Mammogram — left MLO. Patient age 50.
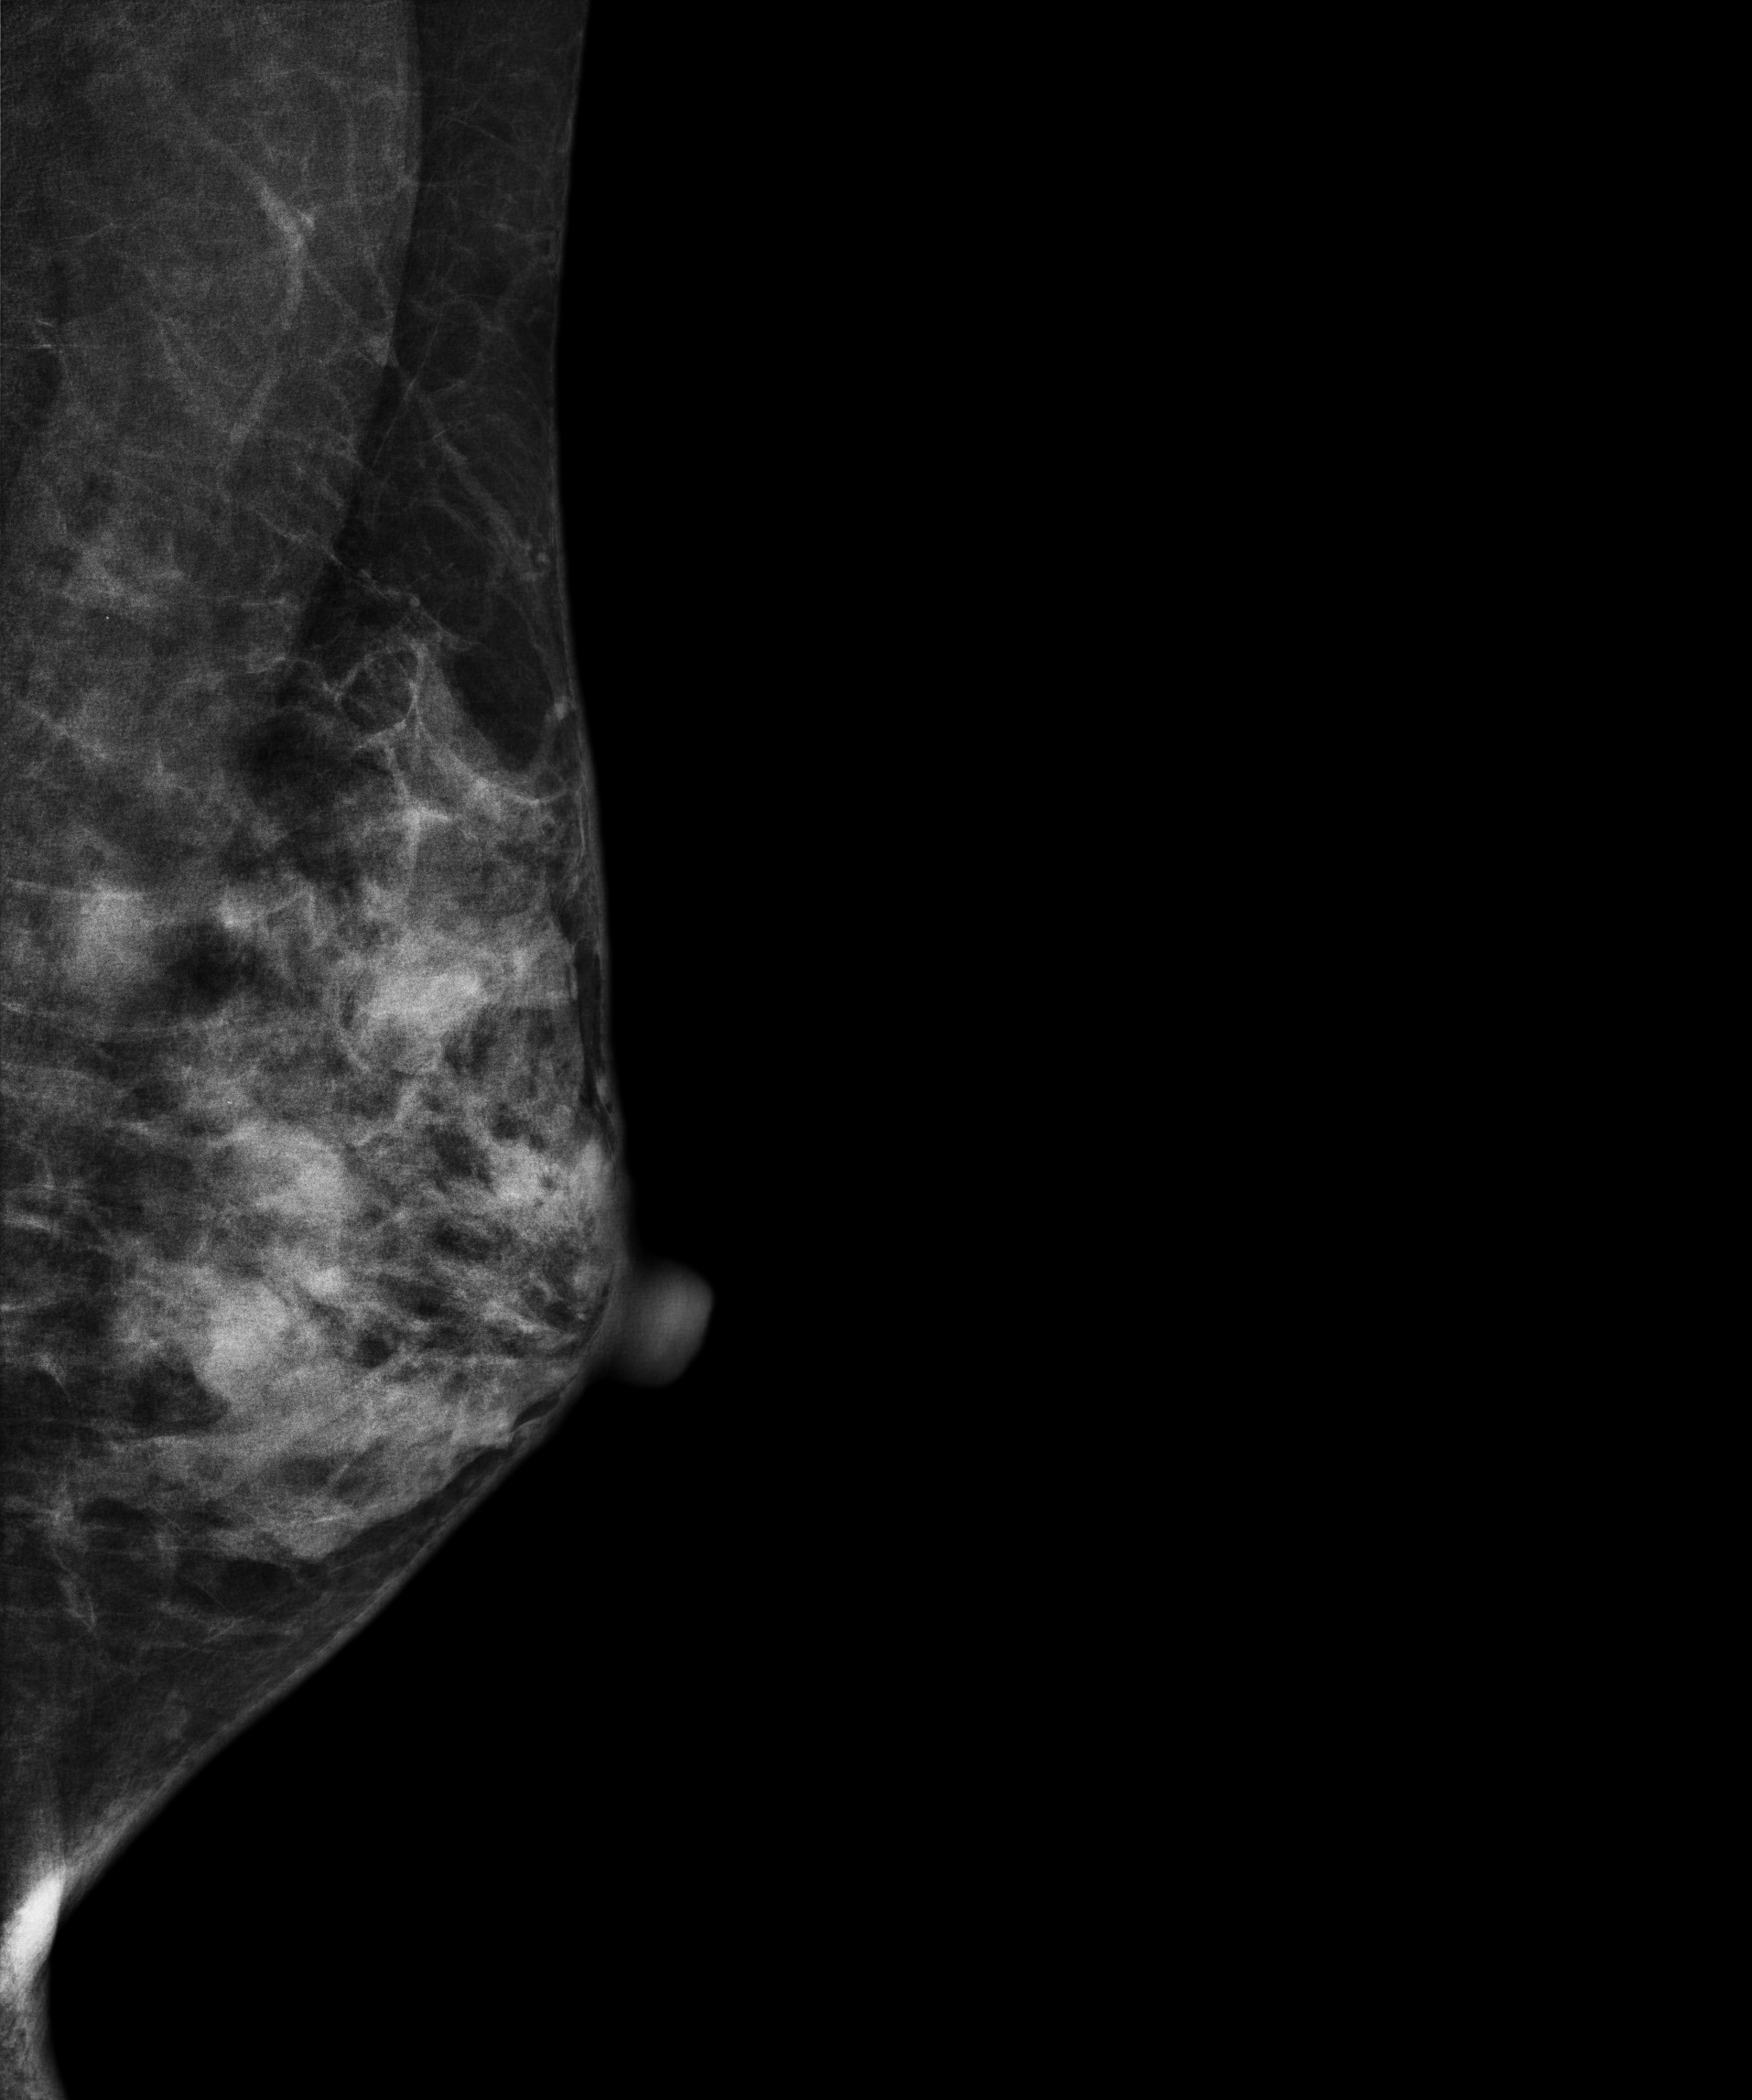
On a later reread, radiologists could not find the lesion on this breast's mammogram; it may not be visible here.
This breast has a mass, biopsy-confirmed benign.